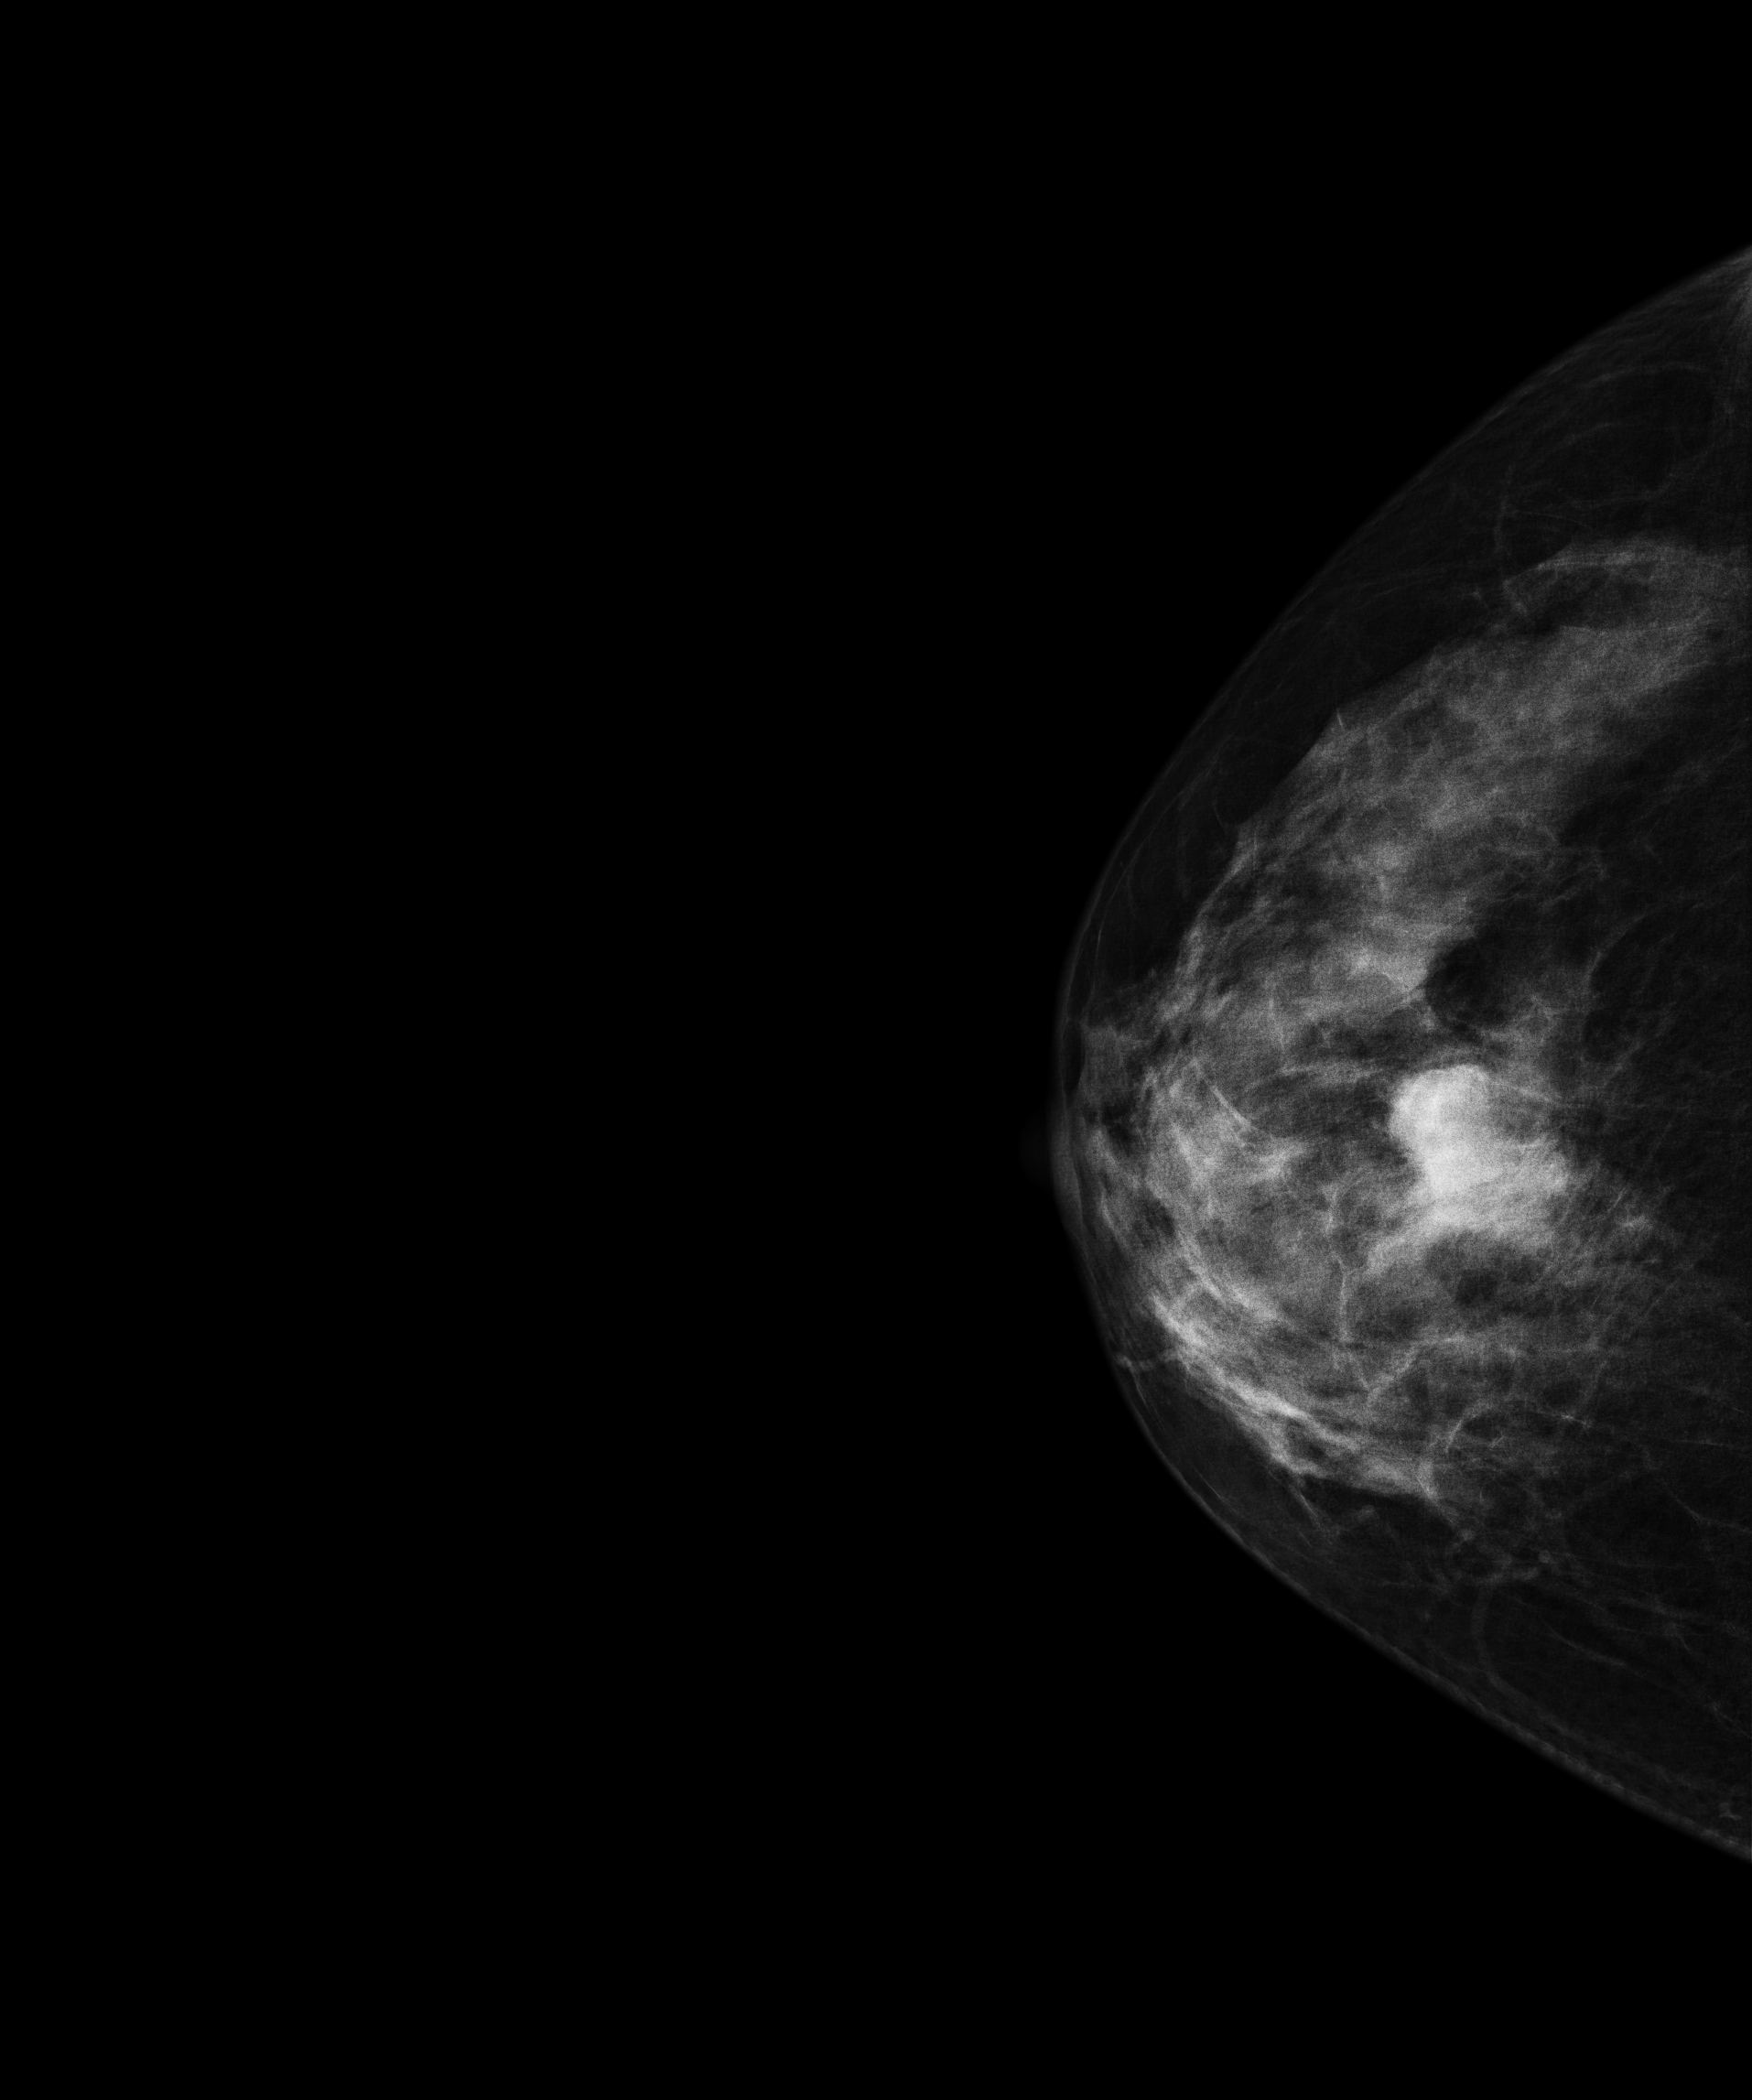
Mammogram, right breast, CC view. 57-year-old patient.
This breast has a mass, histologically confirmed malignant. Molecular subtype: triple-negative.